Mammogram, right breast, CC view. Patient age 43.
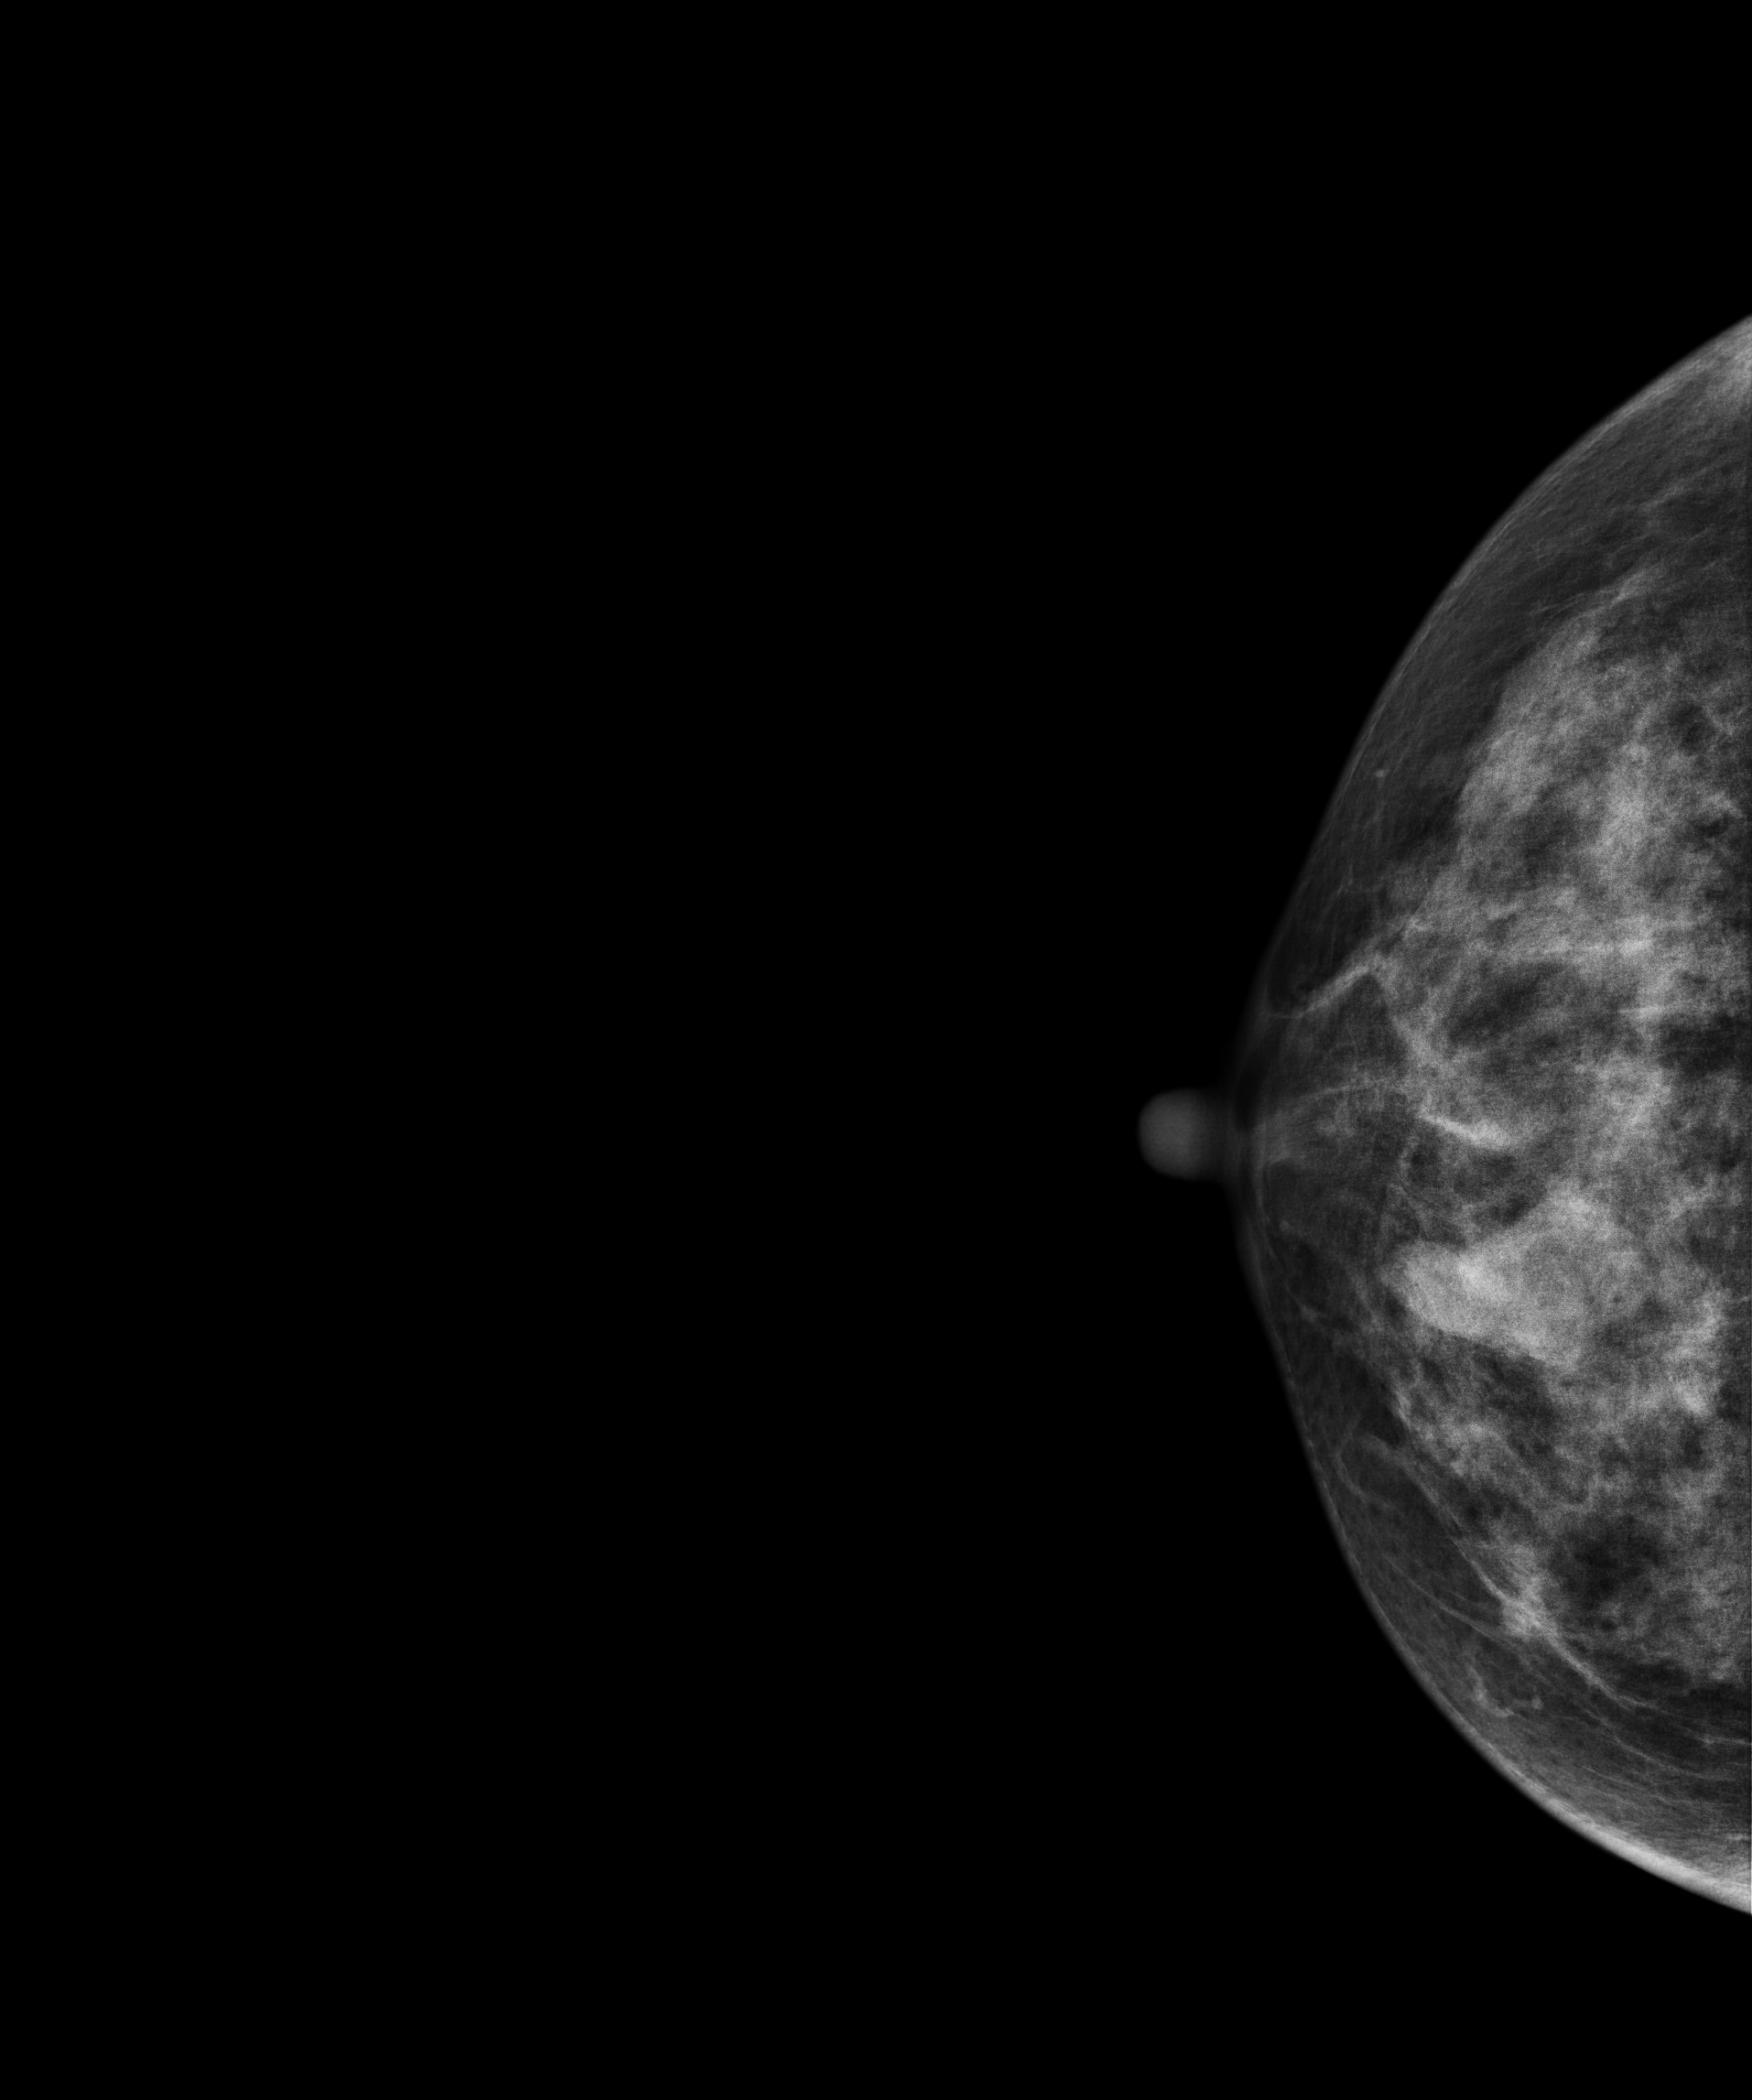
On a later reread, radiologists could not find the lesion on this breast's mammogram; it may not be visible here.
This breast has a mass, biopsy-confirmed benign.